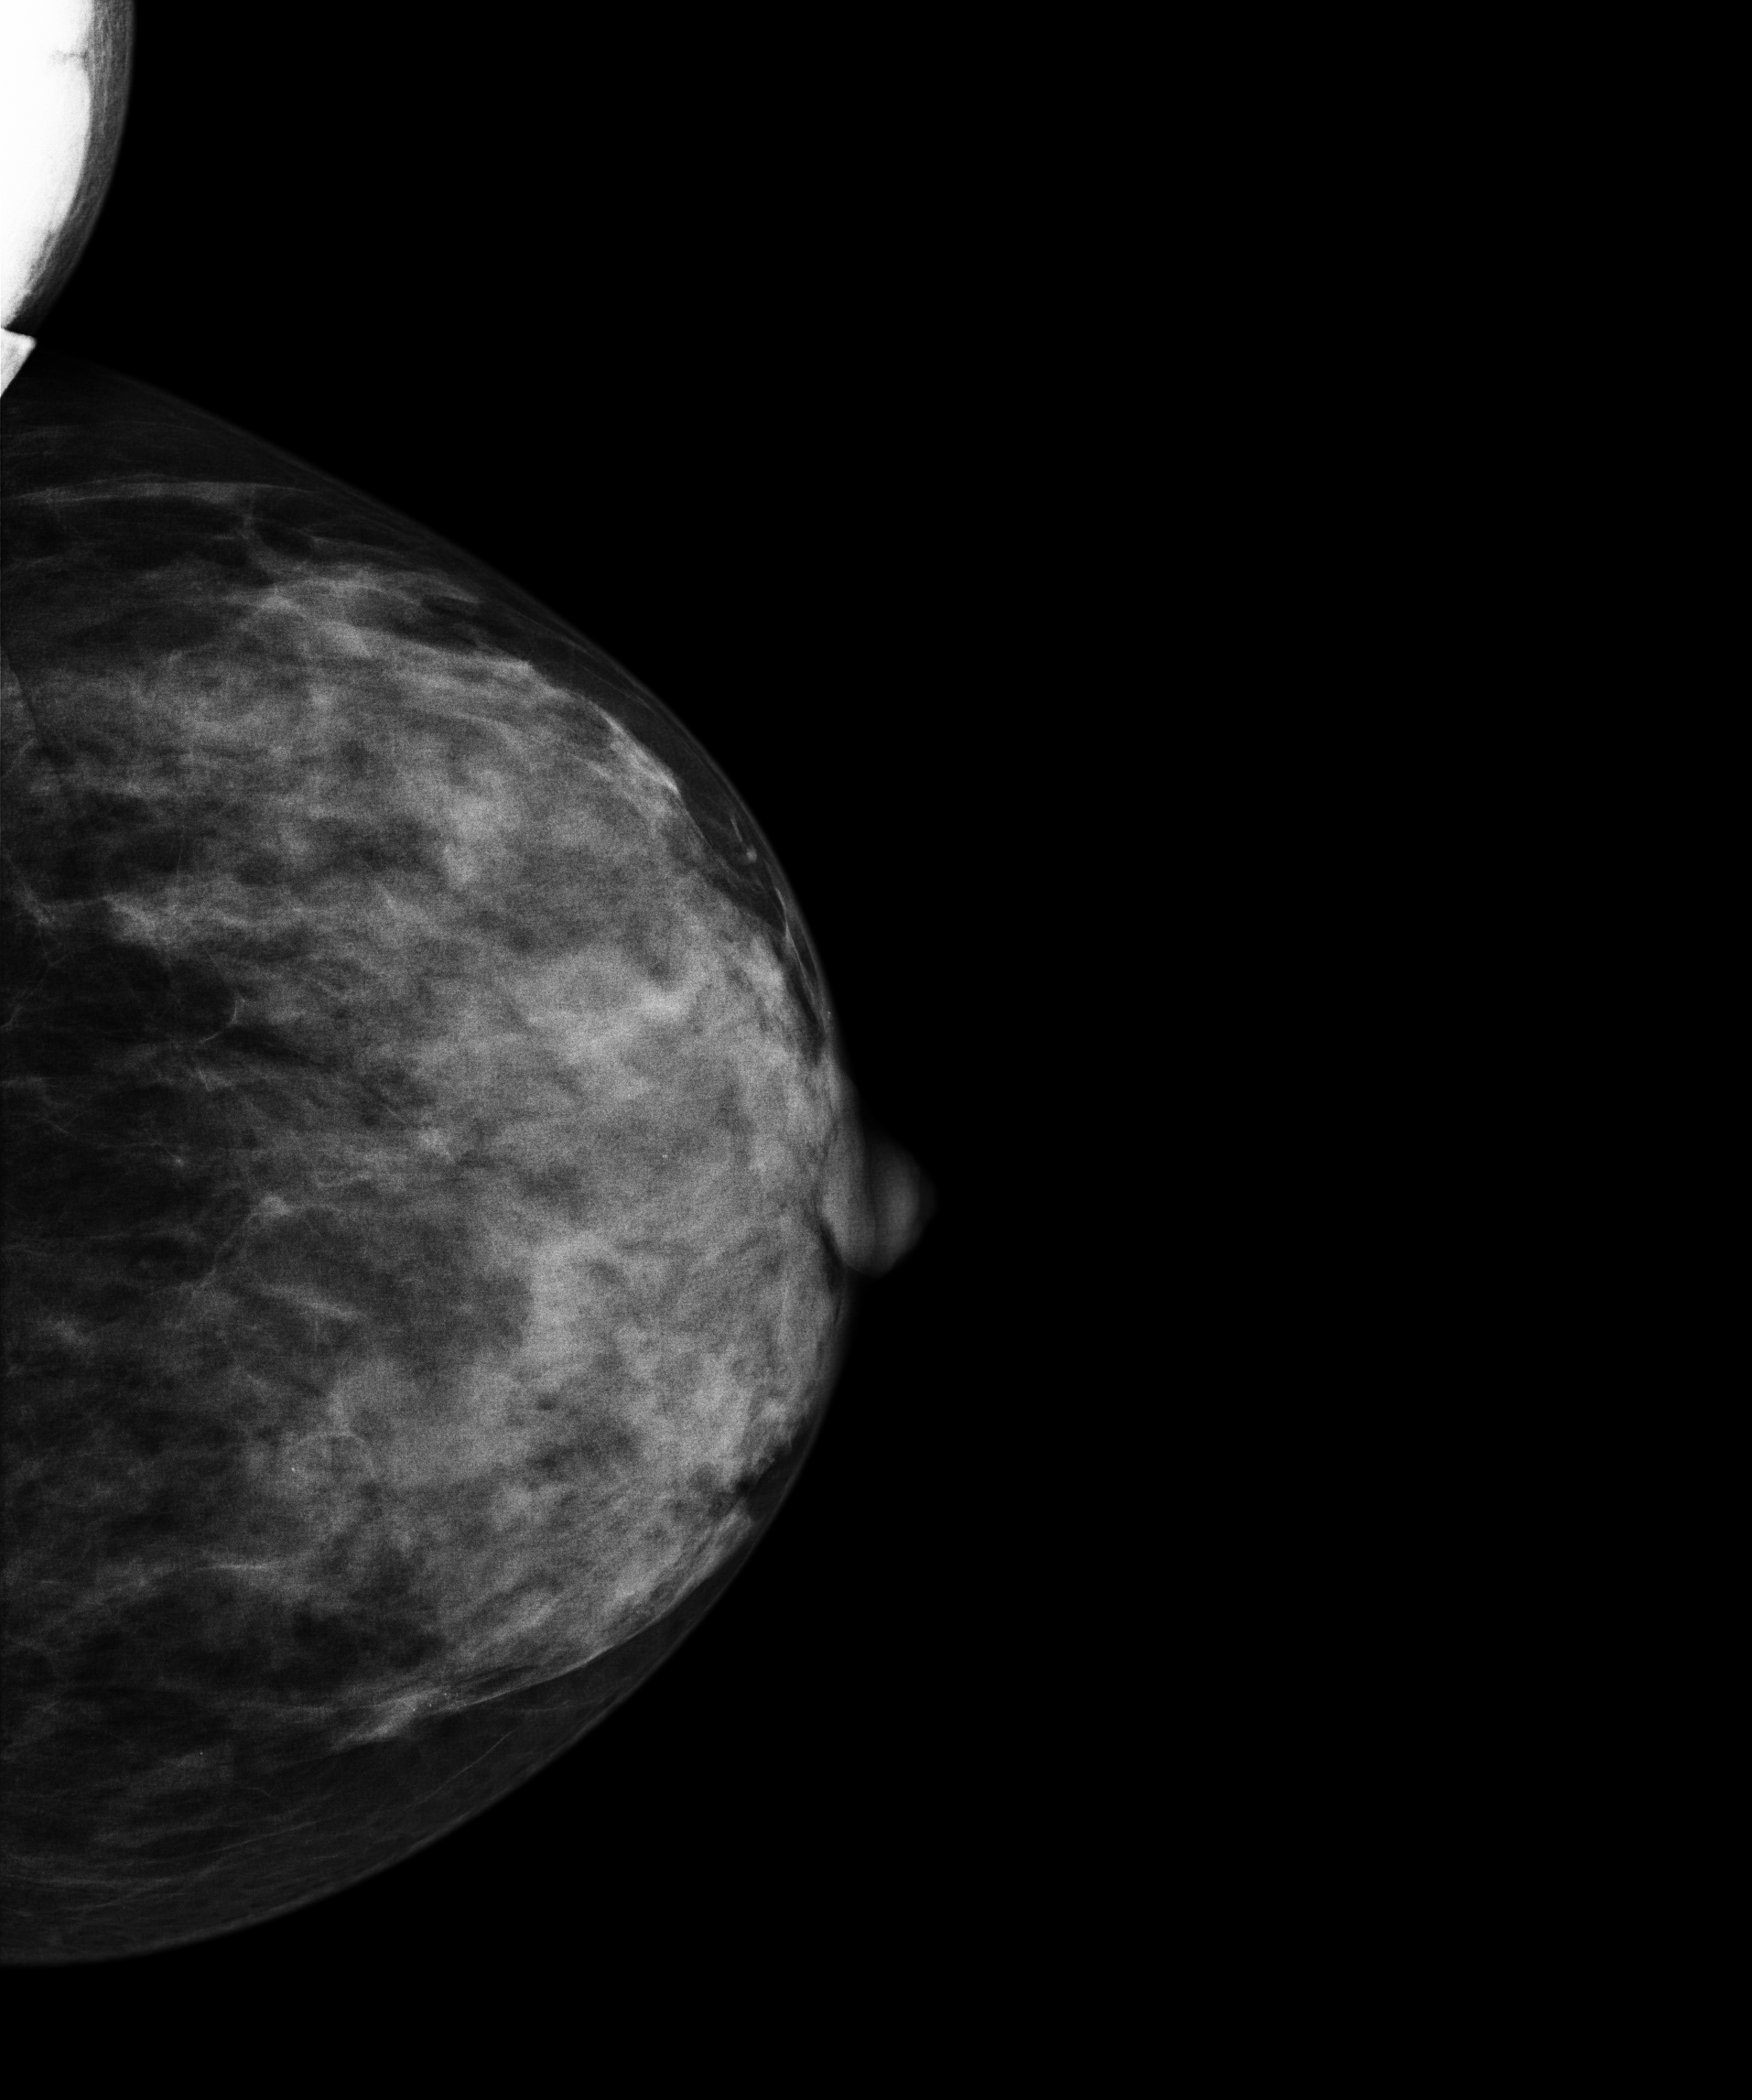
Mammogram, left breast, cranio-caudal view. Patient age 44.
Contralateral breast — no documented abnormality on this side.